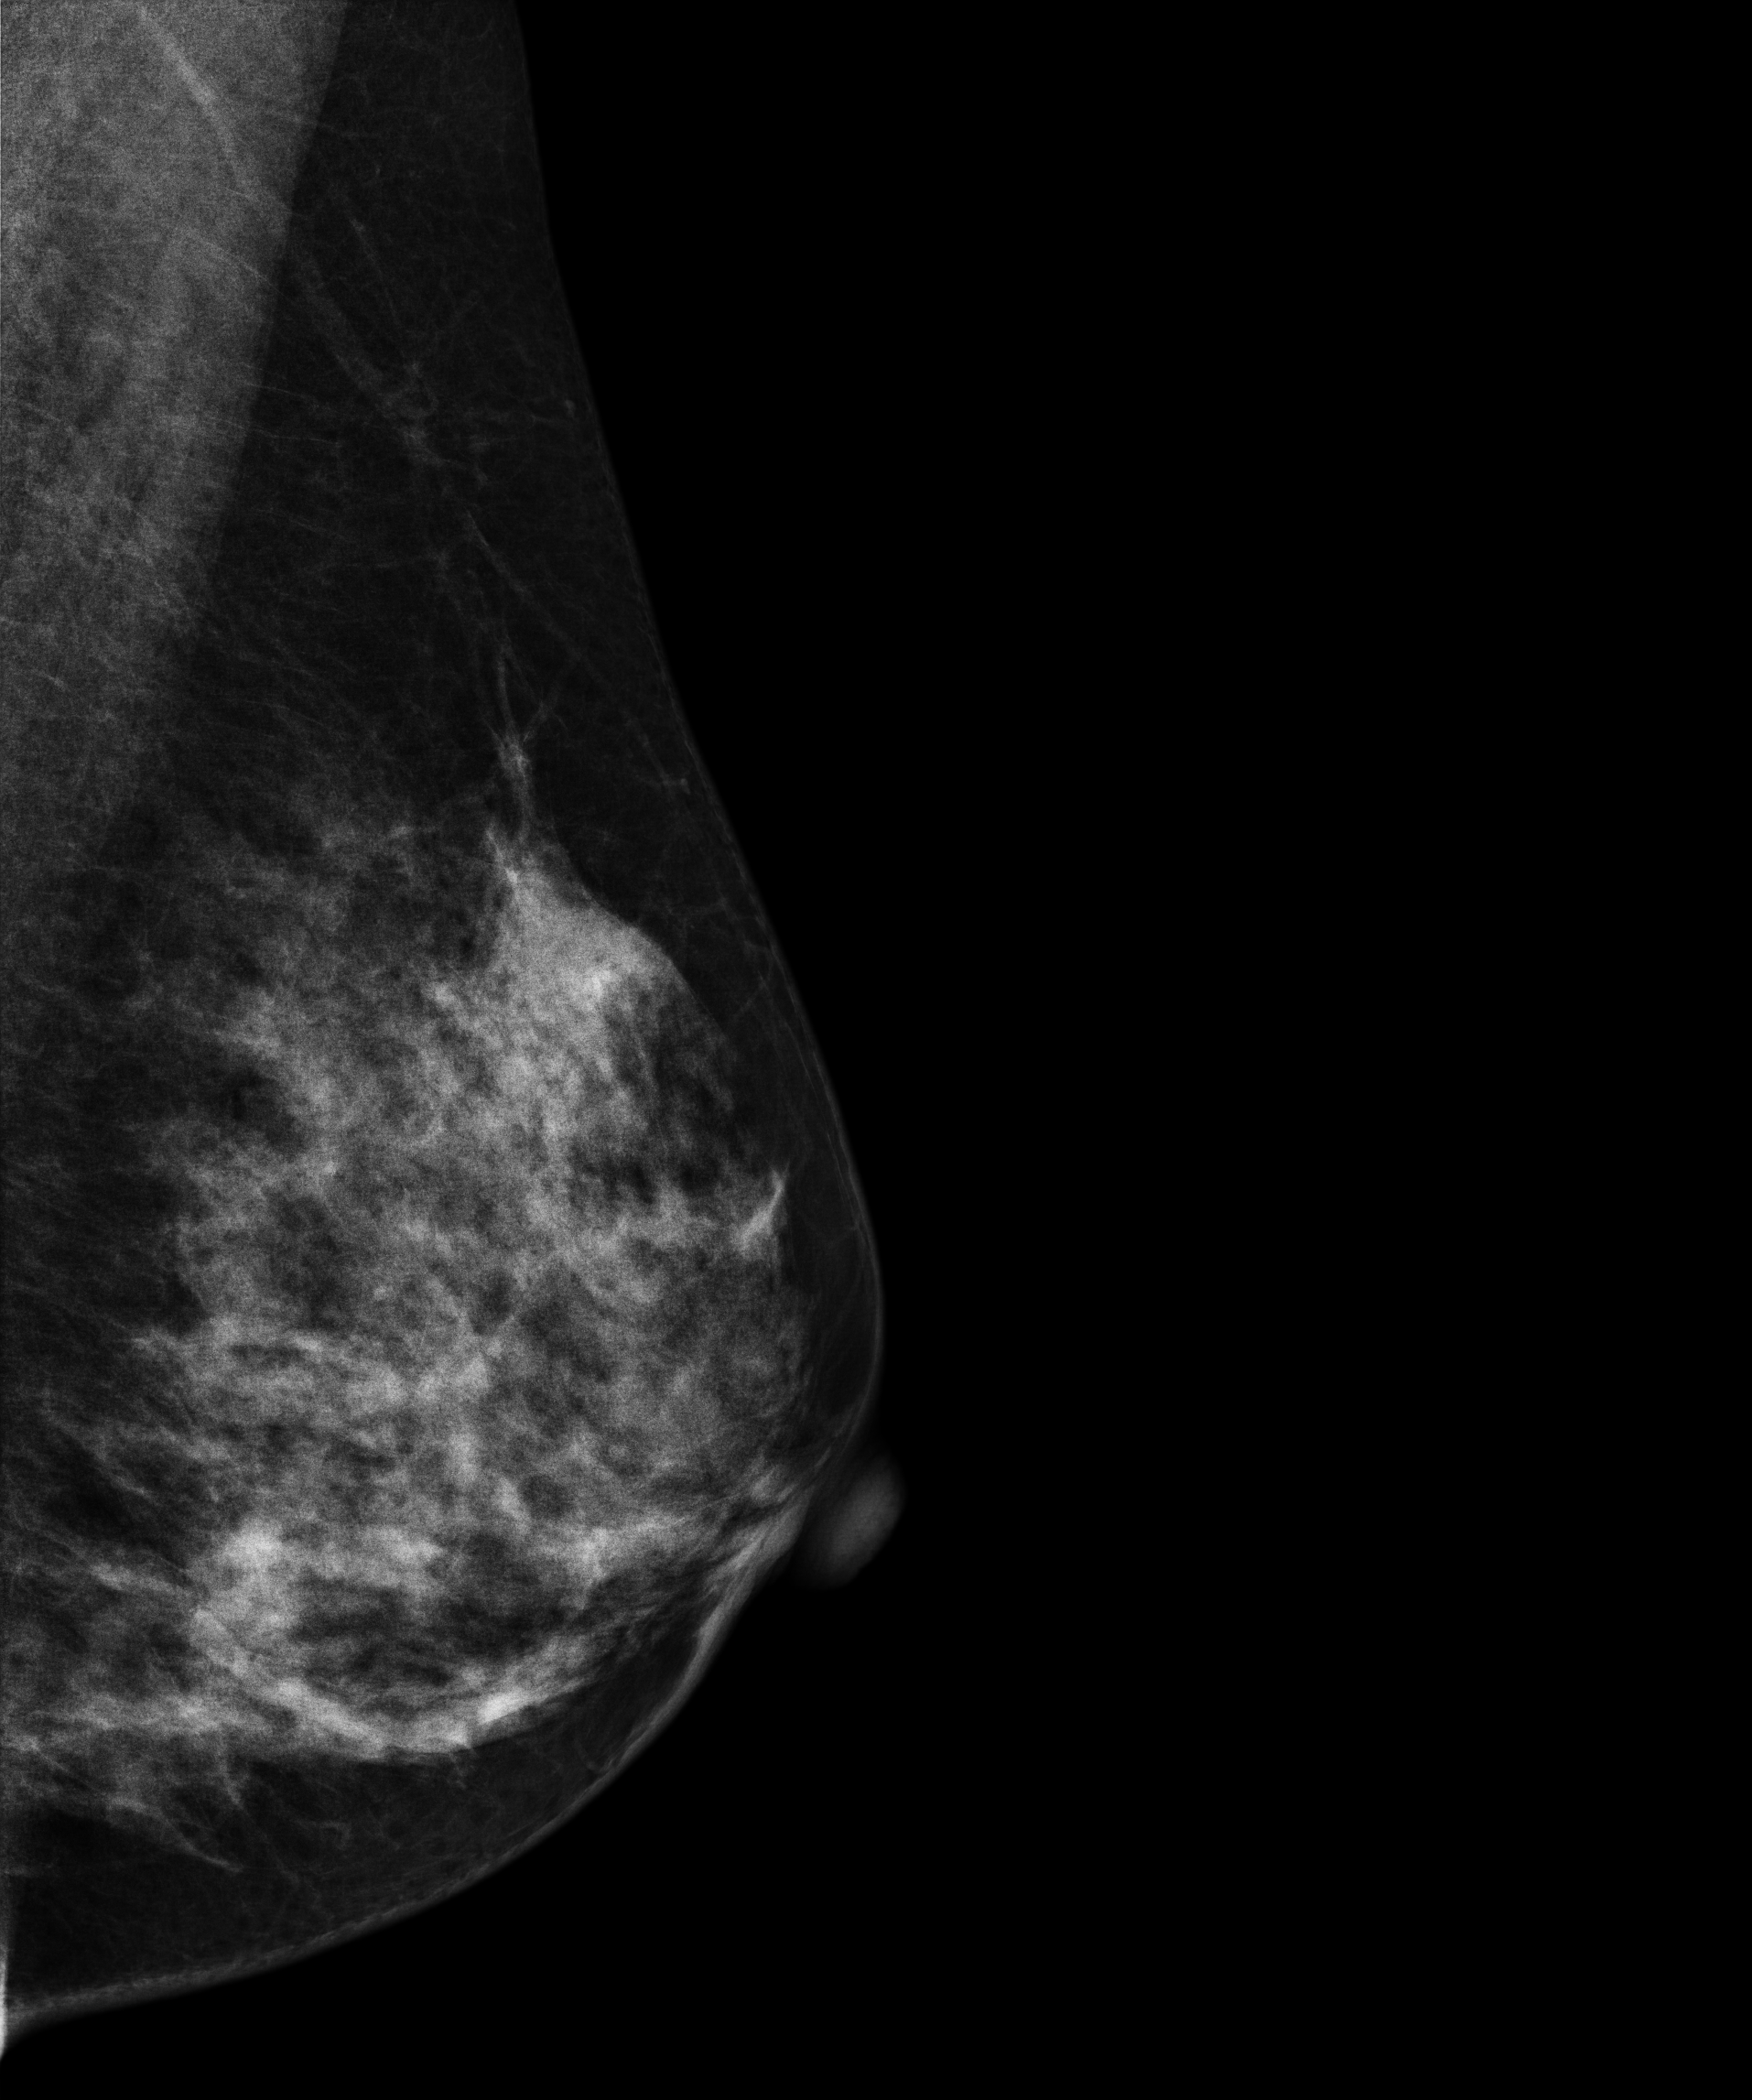
Digital mammography. Left breast, medio-lateral oblique projection. 49-year-old patient.
This breast has a mass, biopsy-proven malignant.